Mammogram — left MLO. 49-year-old patient.
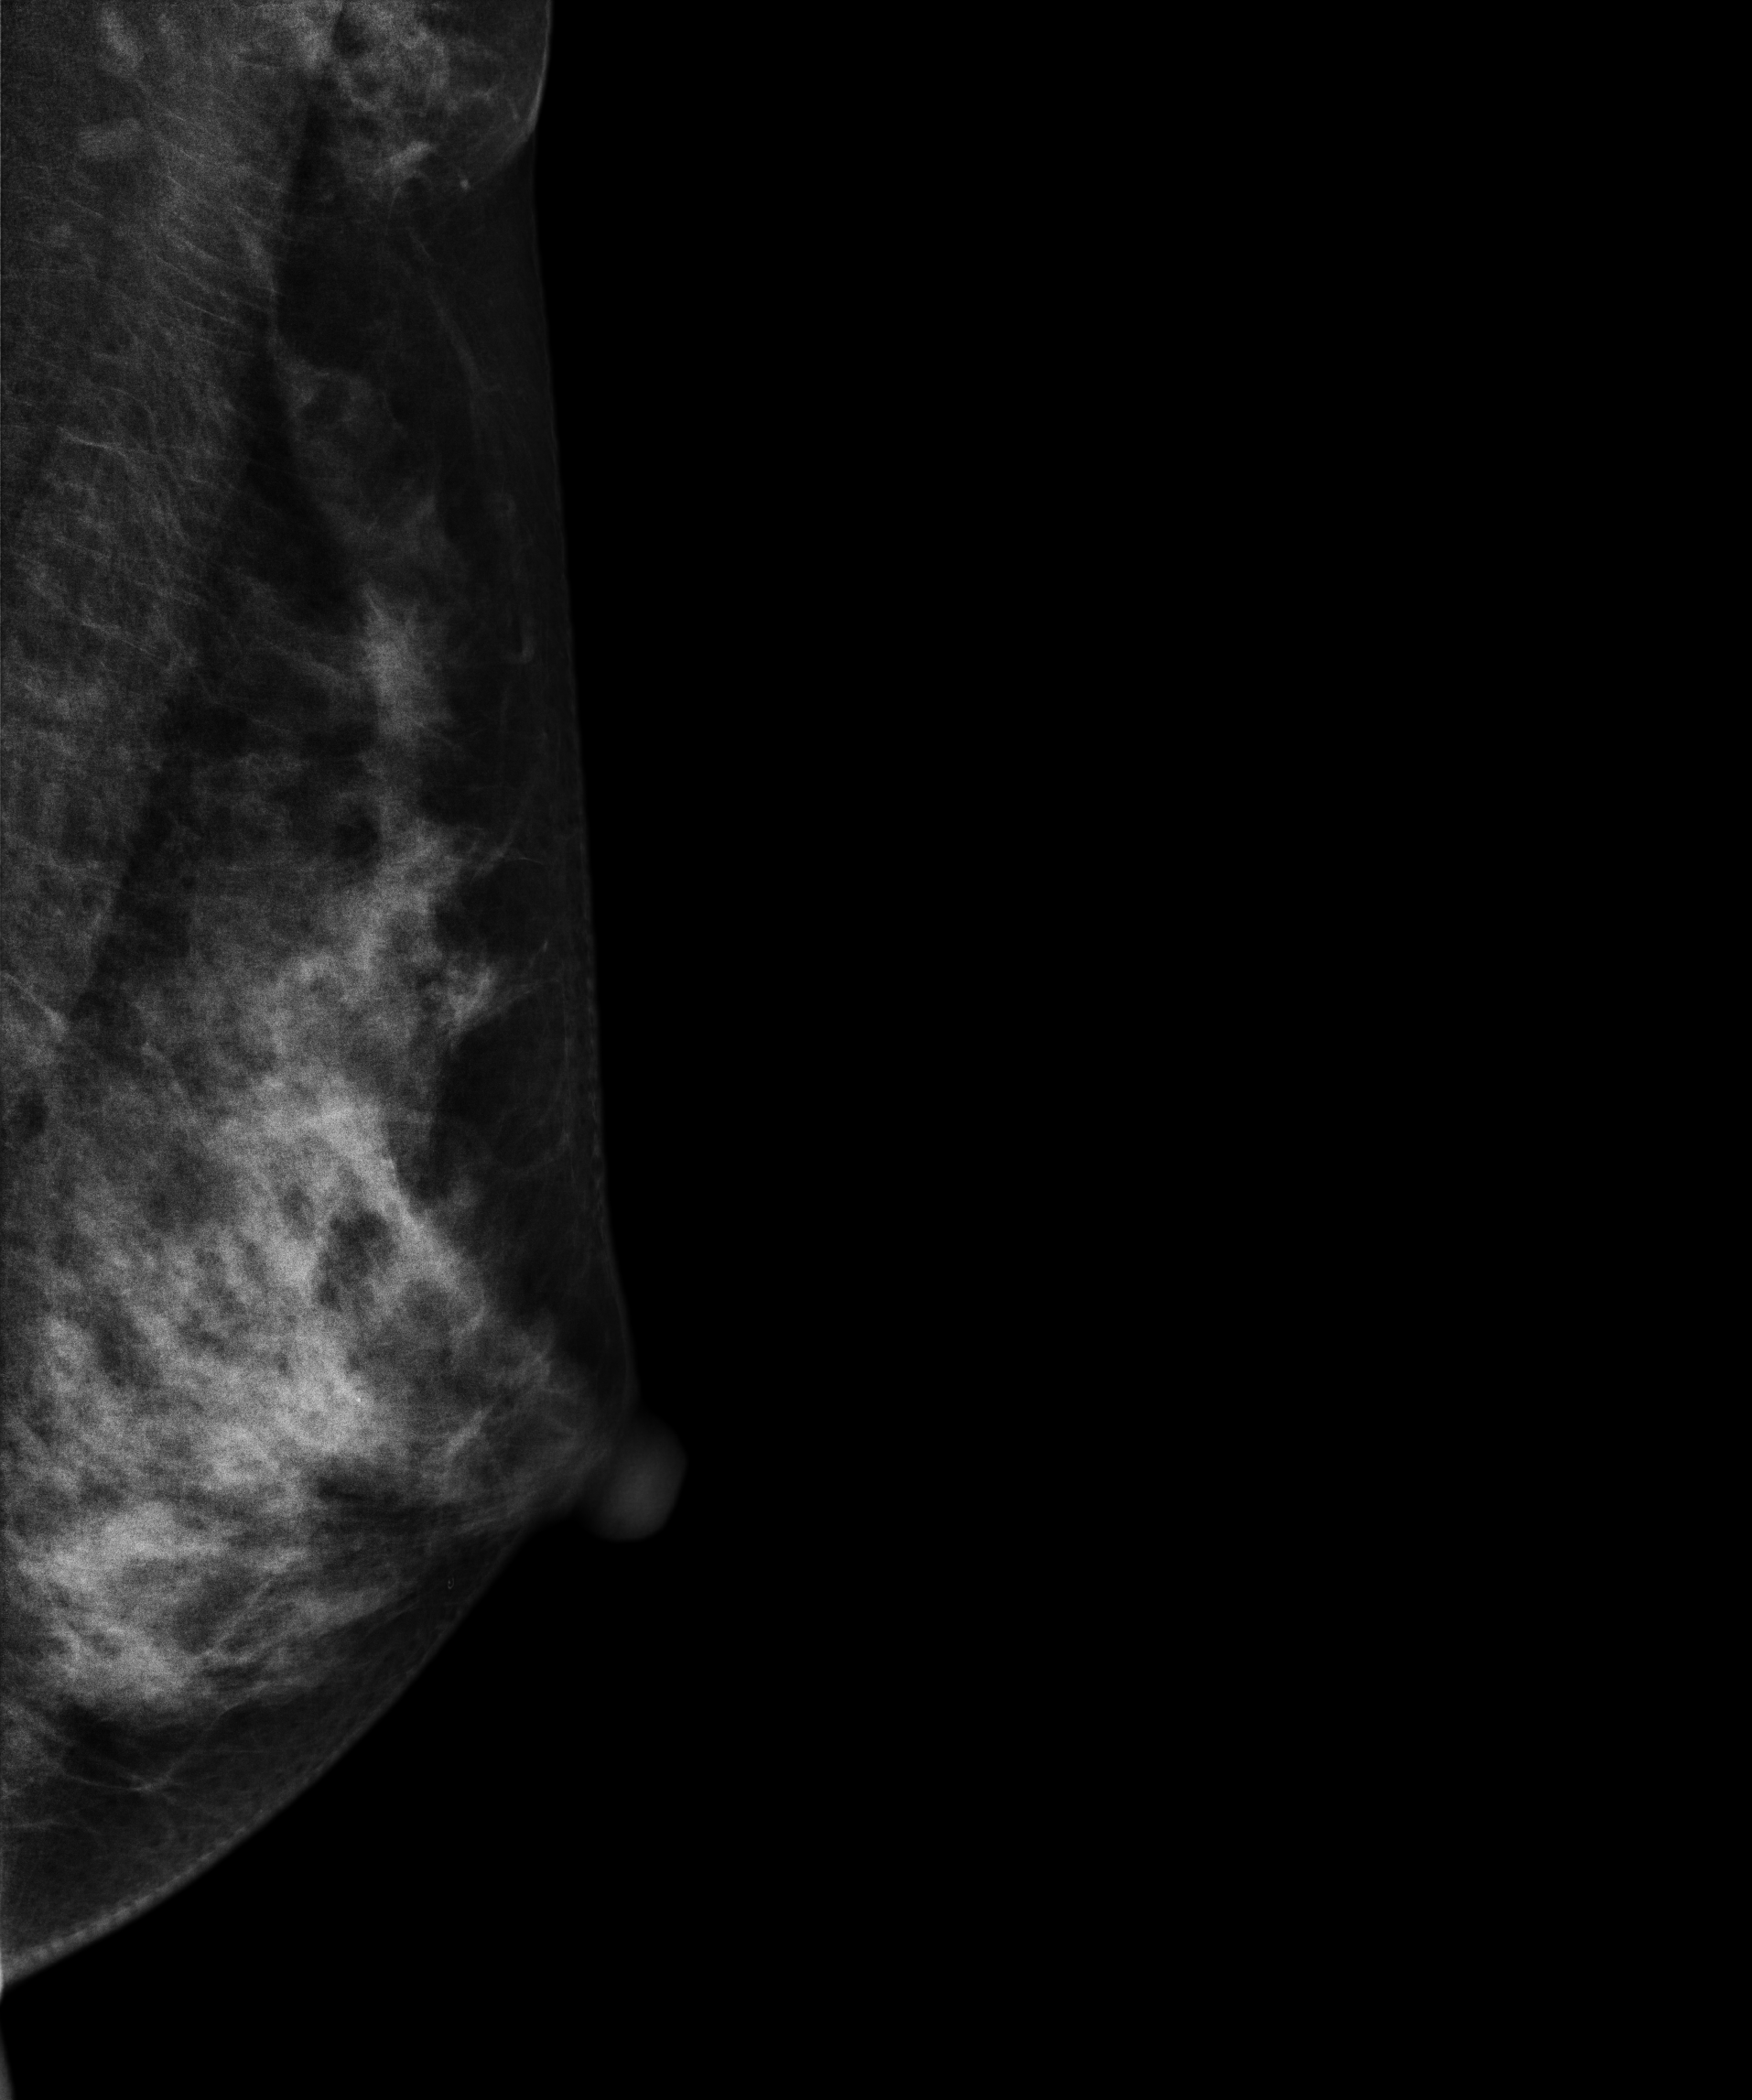
Contralateral breast — no documented abnormality on this side.